Mammogram — left cranio-caudal. Patient age 30.
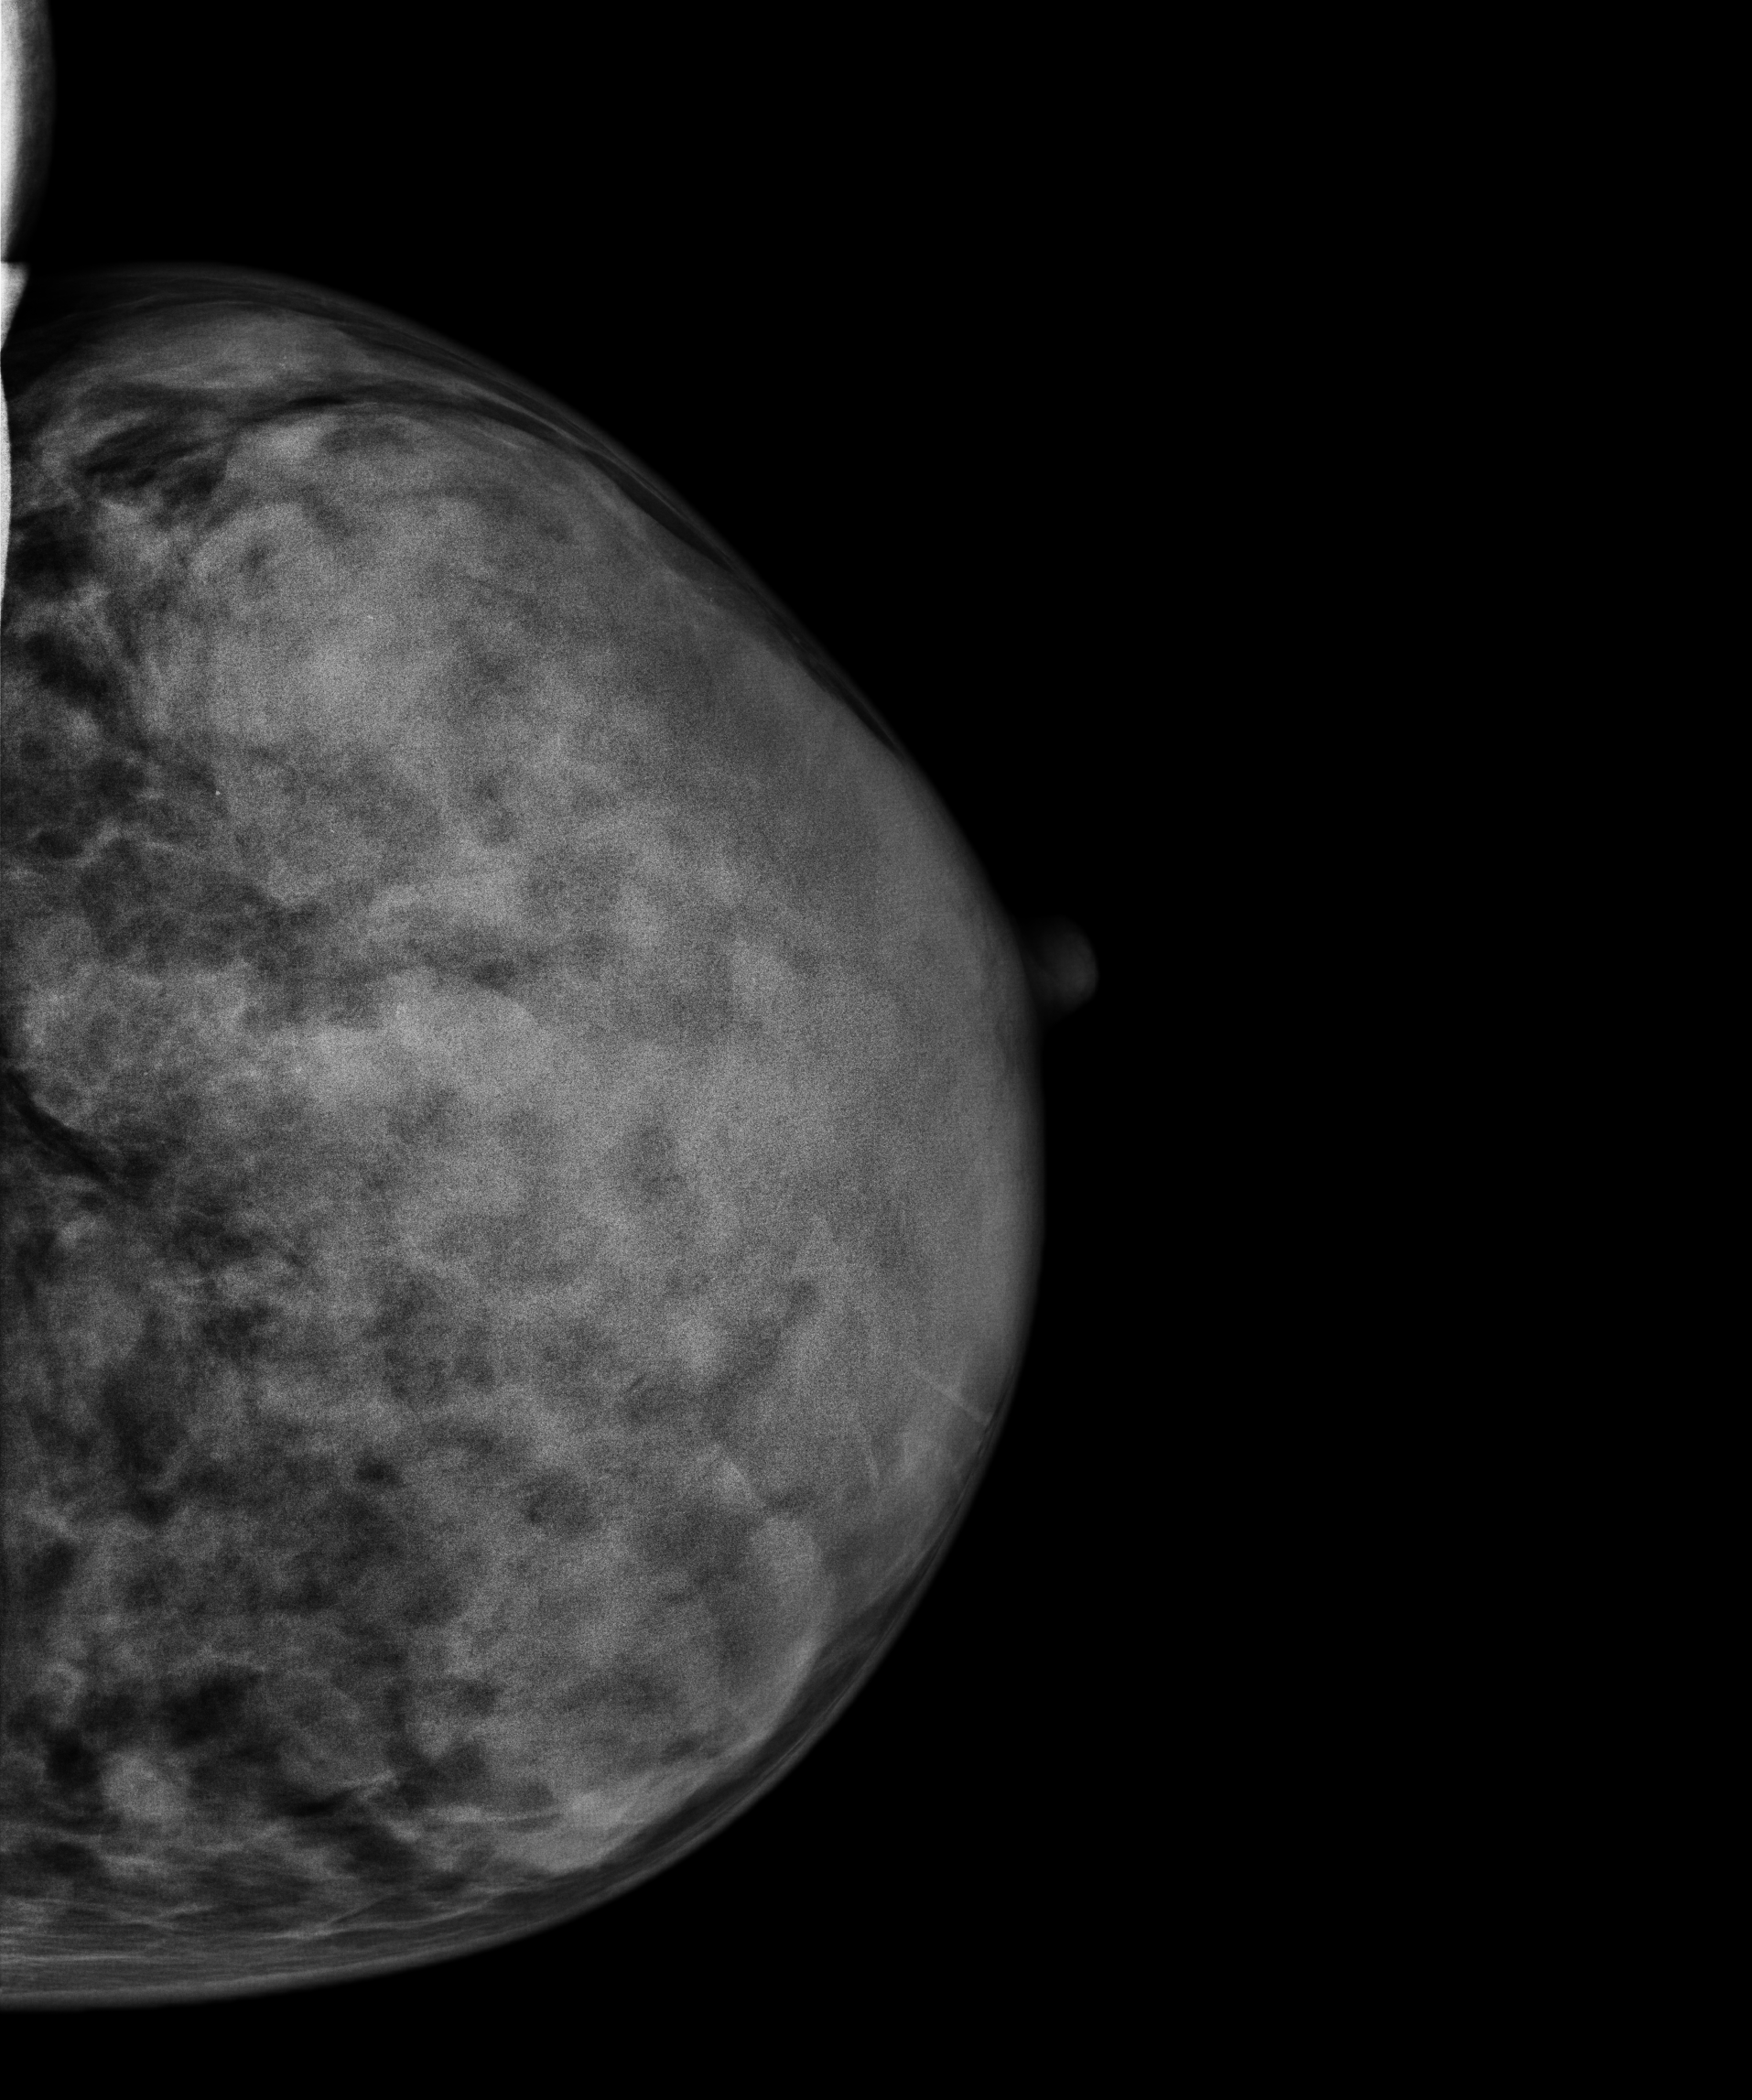
This breast has a mass, histologically confirmed malignant.